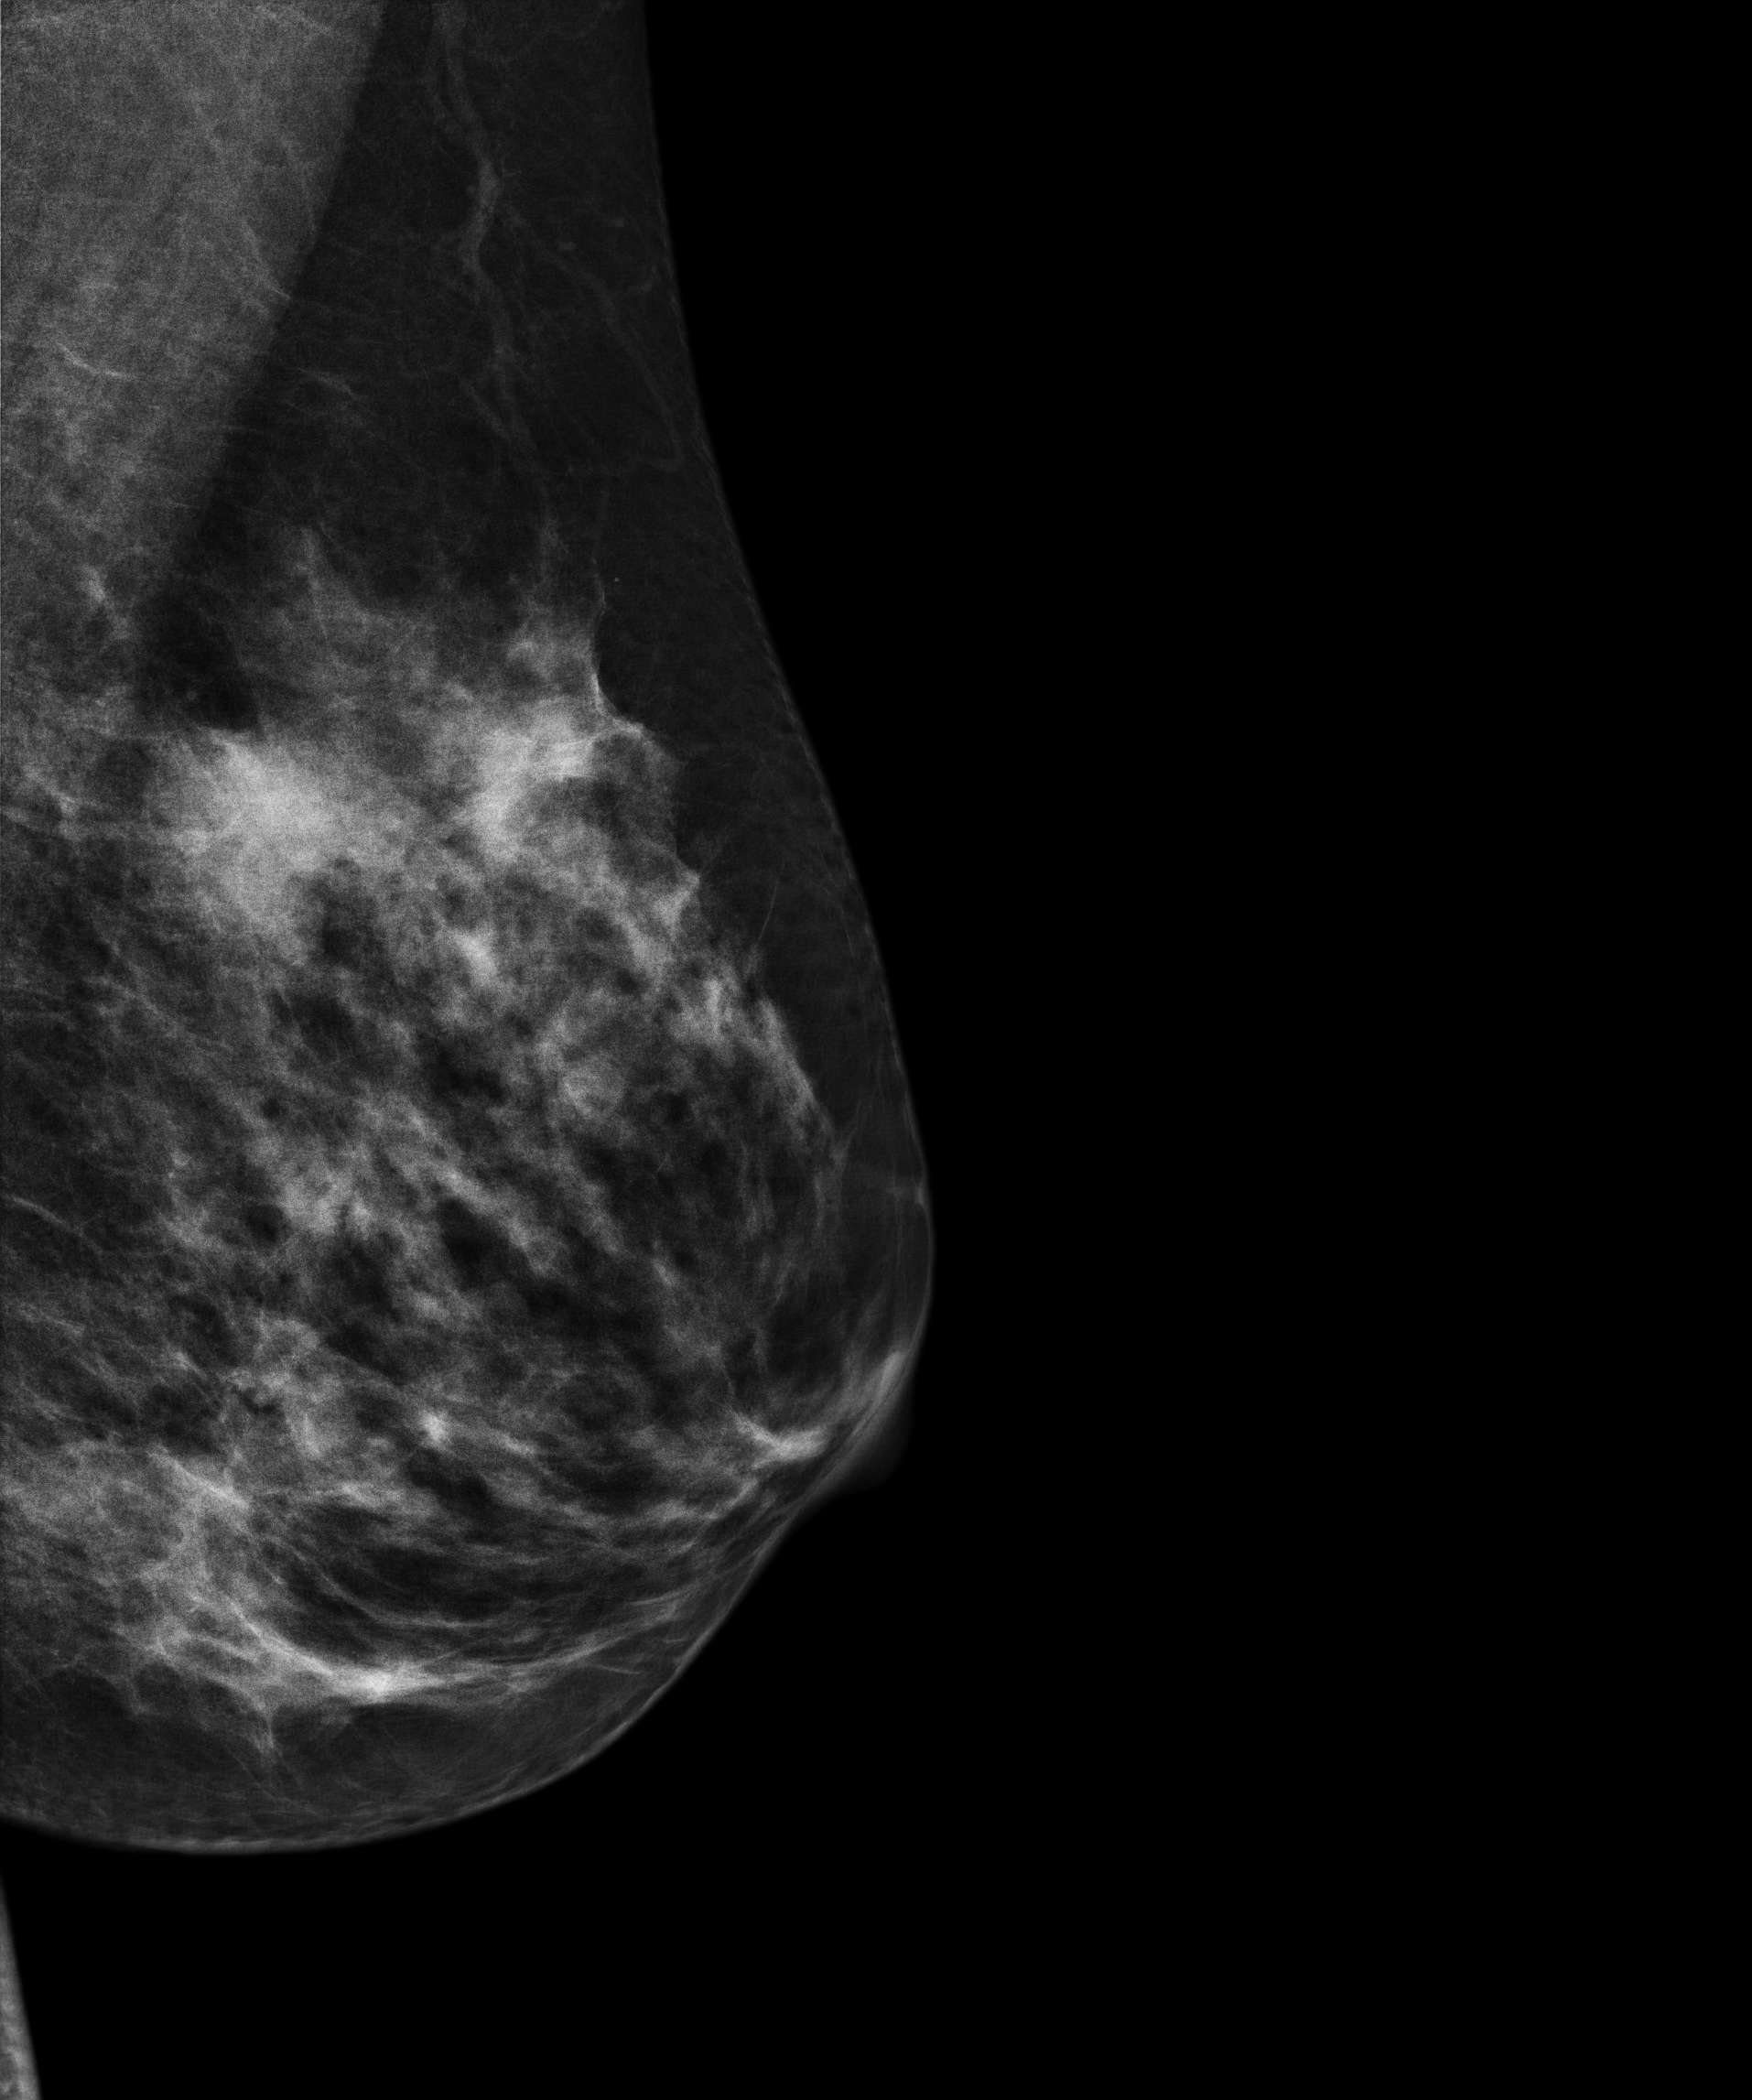
Left-breast mammogram, medio-lateral oblique. Patient age 53.
This breast has a mass, biopsy-confirmed malignant. Molecular subtype: triple-negative.